Mammogram, left breast, CC view. 40-year-old patient.
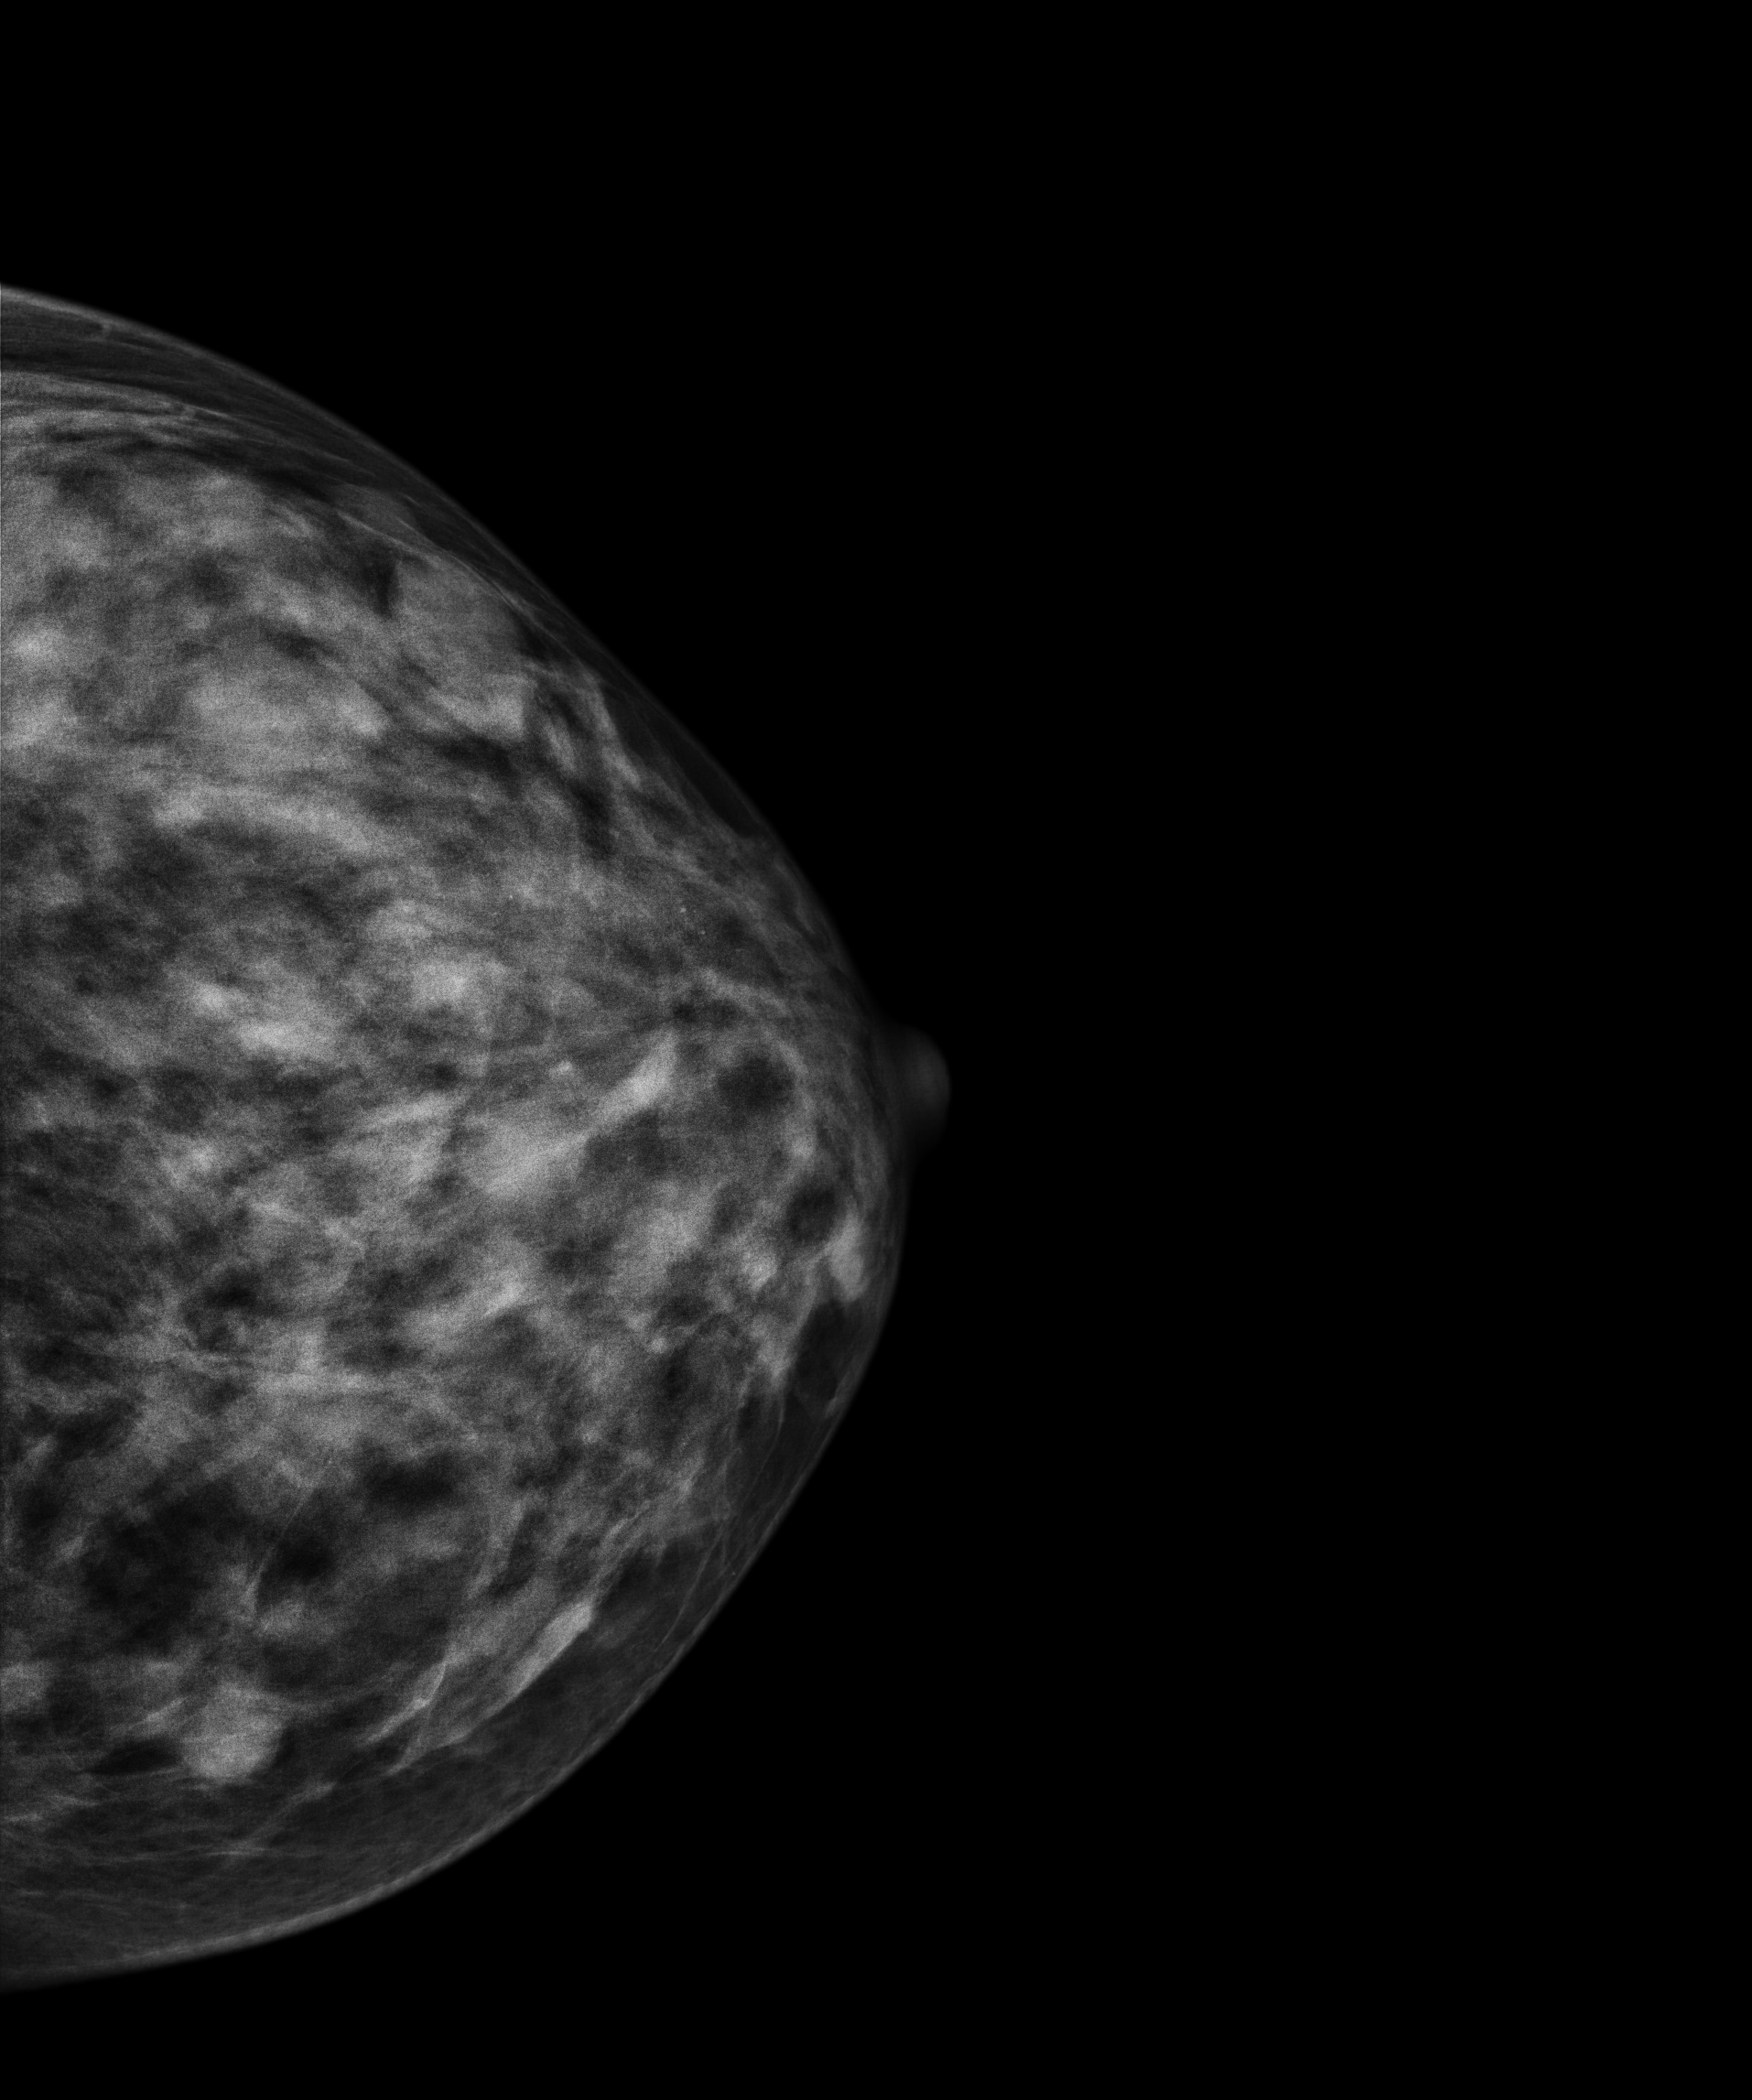
This breast has a mass, biopsy-confirmed benign.